Right-breast mammogram, CC. Patient age 44.
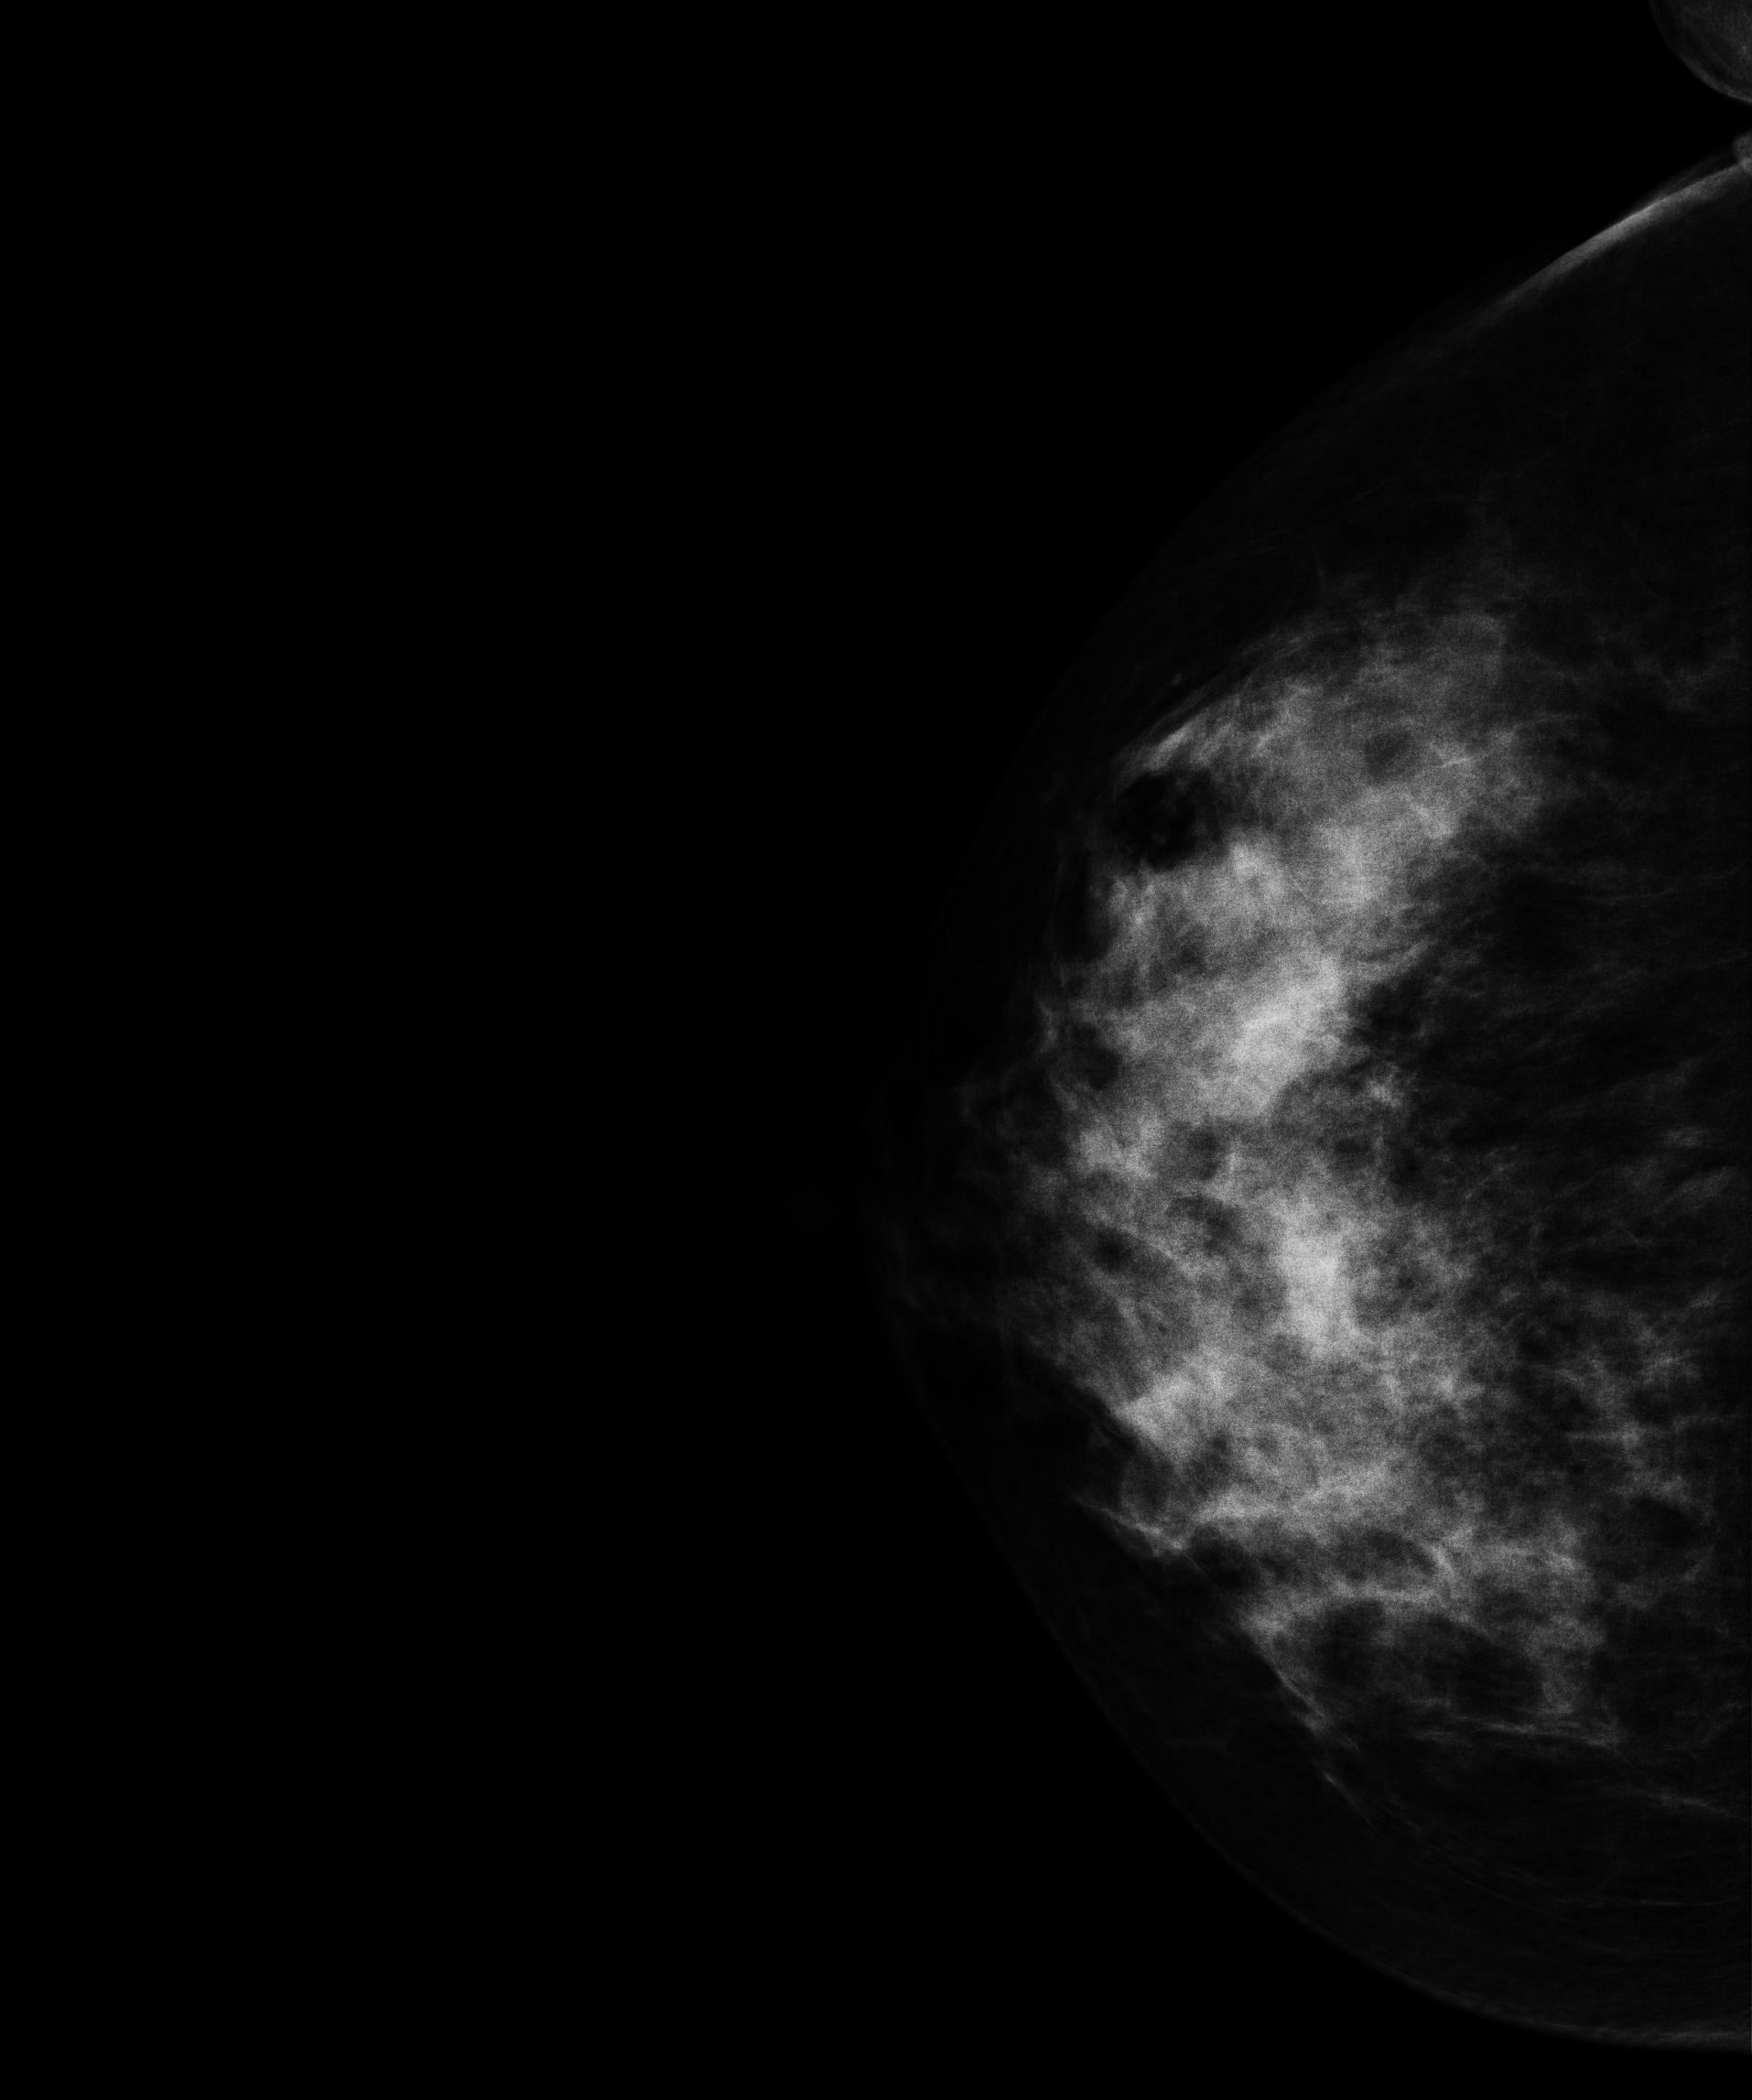
Contralateral breast — no documented abnormality on this side.